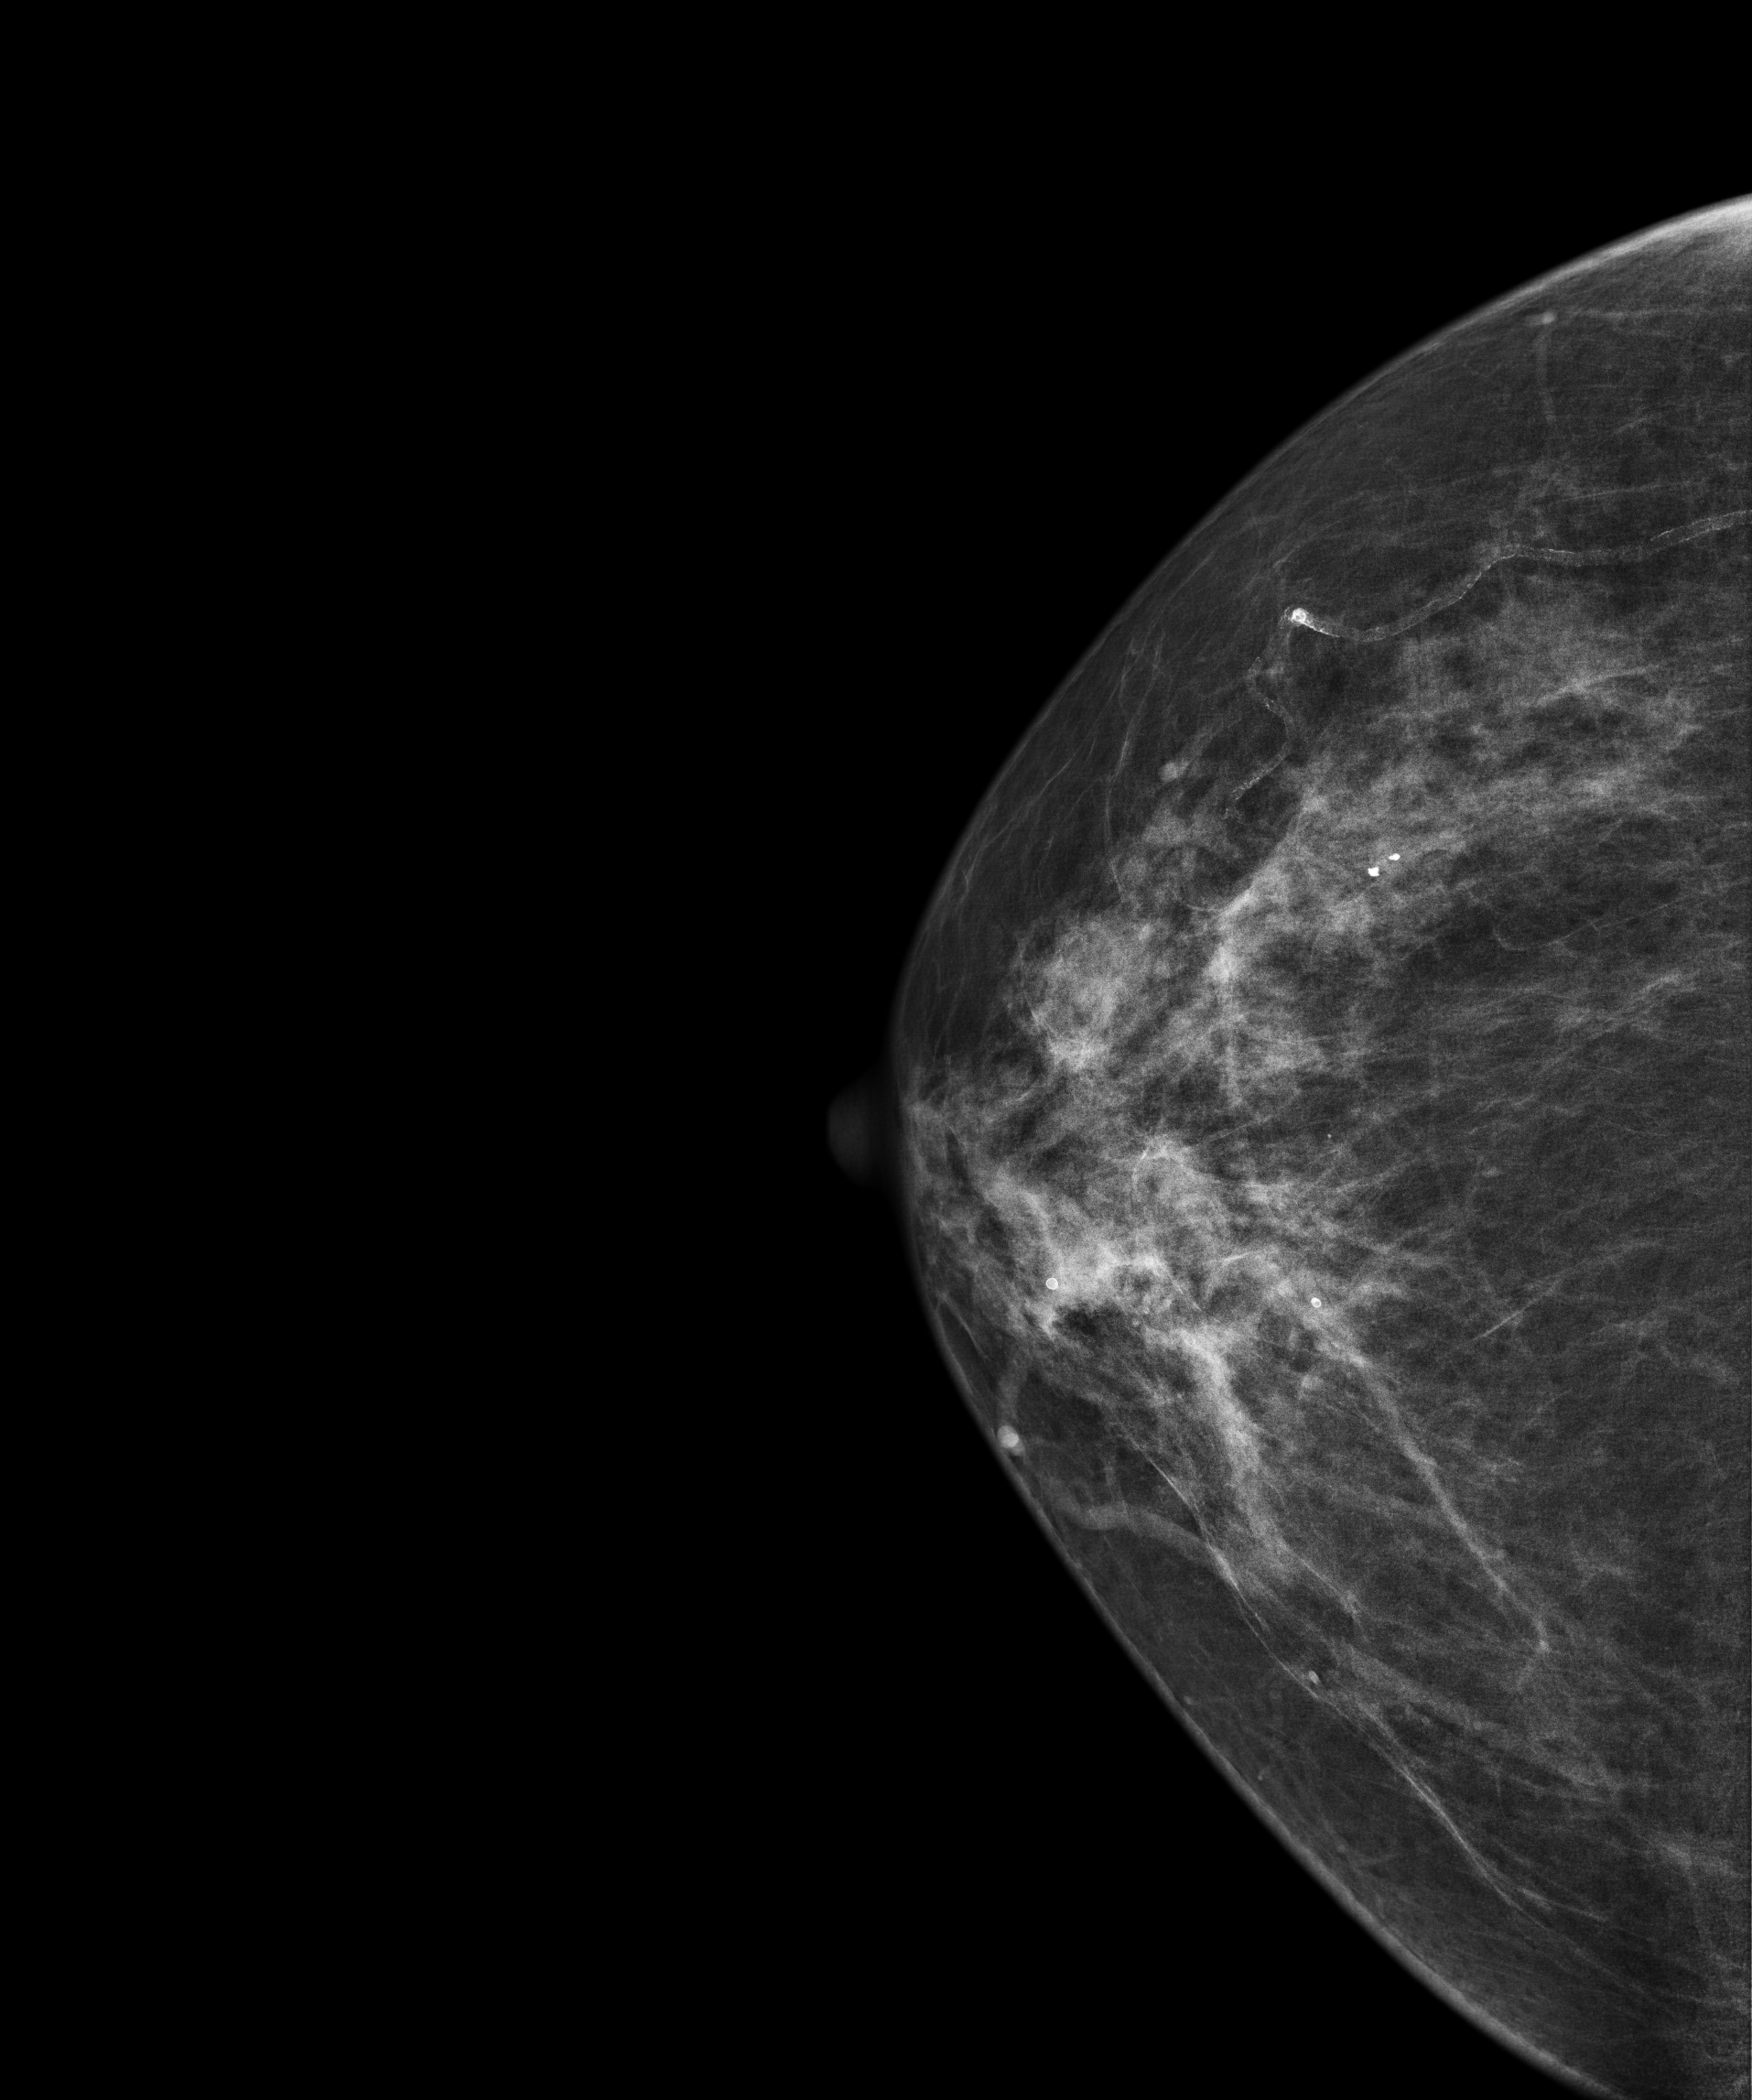
Right-breast mammogram, cranio-caudal. 72 y/o patient.
Contralateral breast — no documented abnormality on this side.